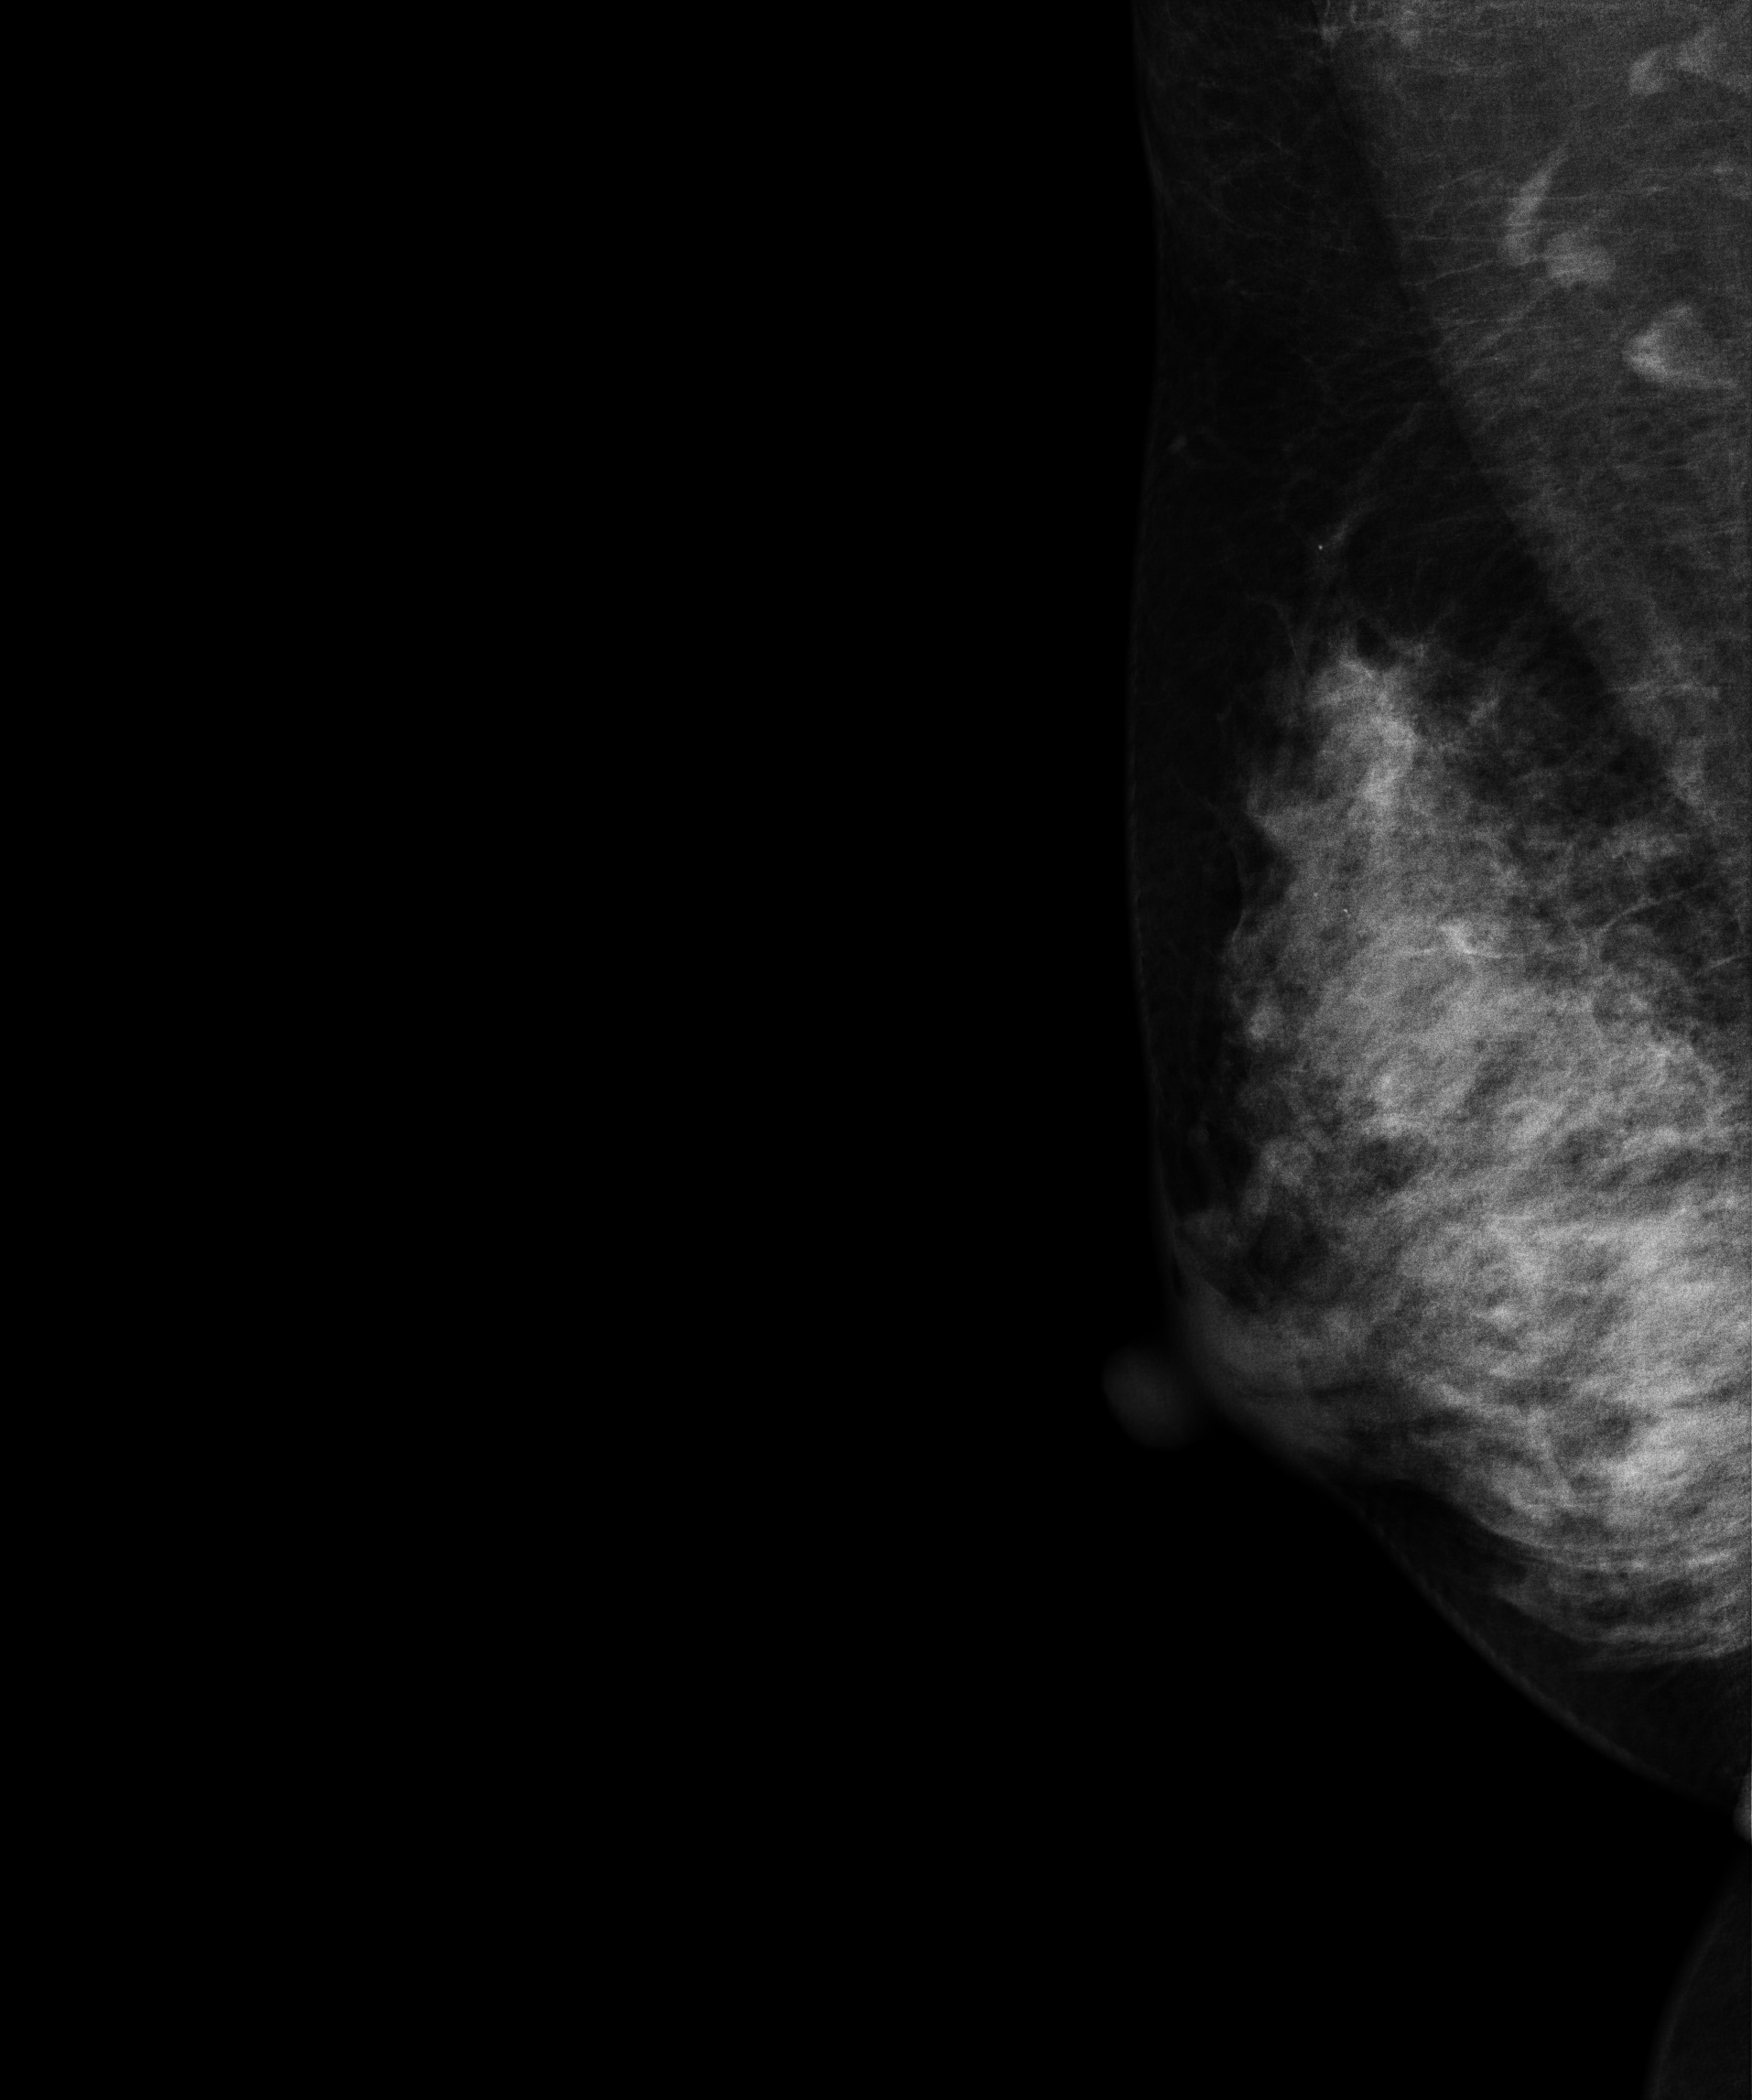
Mammogram, right breast, MLO view. 37-year-old patient.
Contralateral breast — no documented abnormality on this side.